Digital mammography. Left breast, MLO projection. 60-year-old patient.
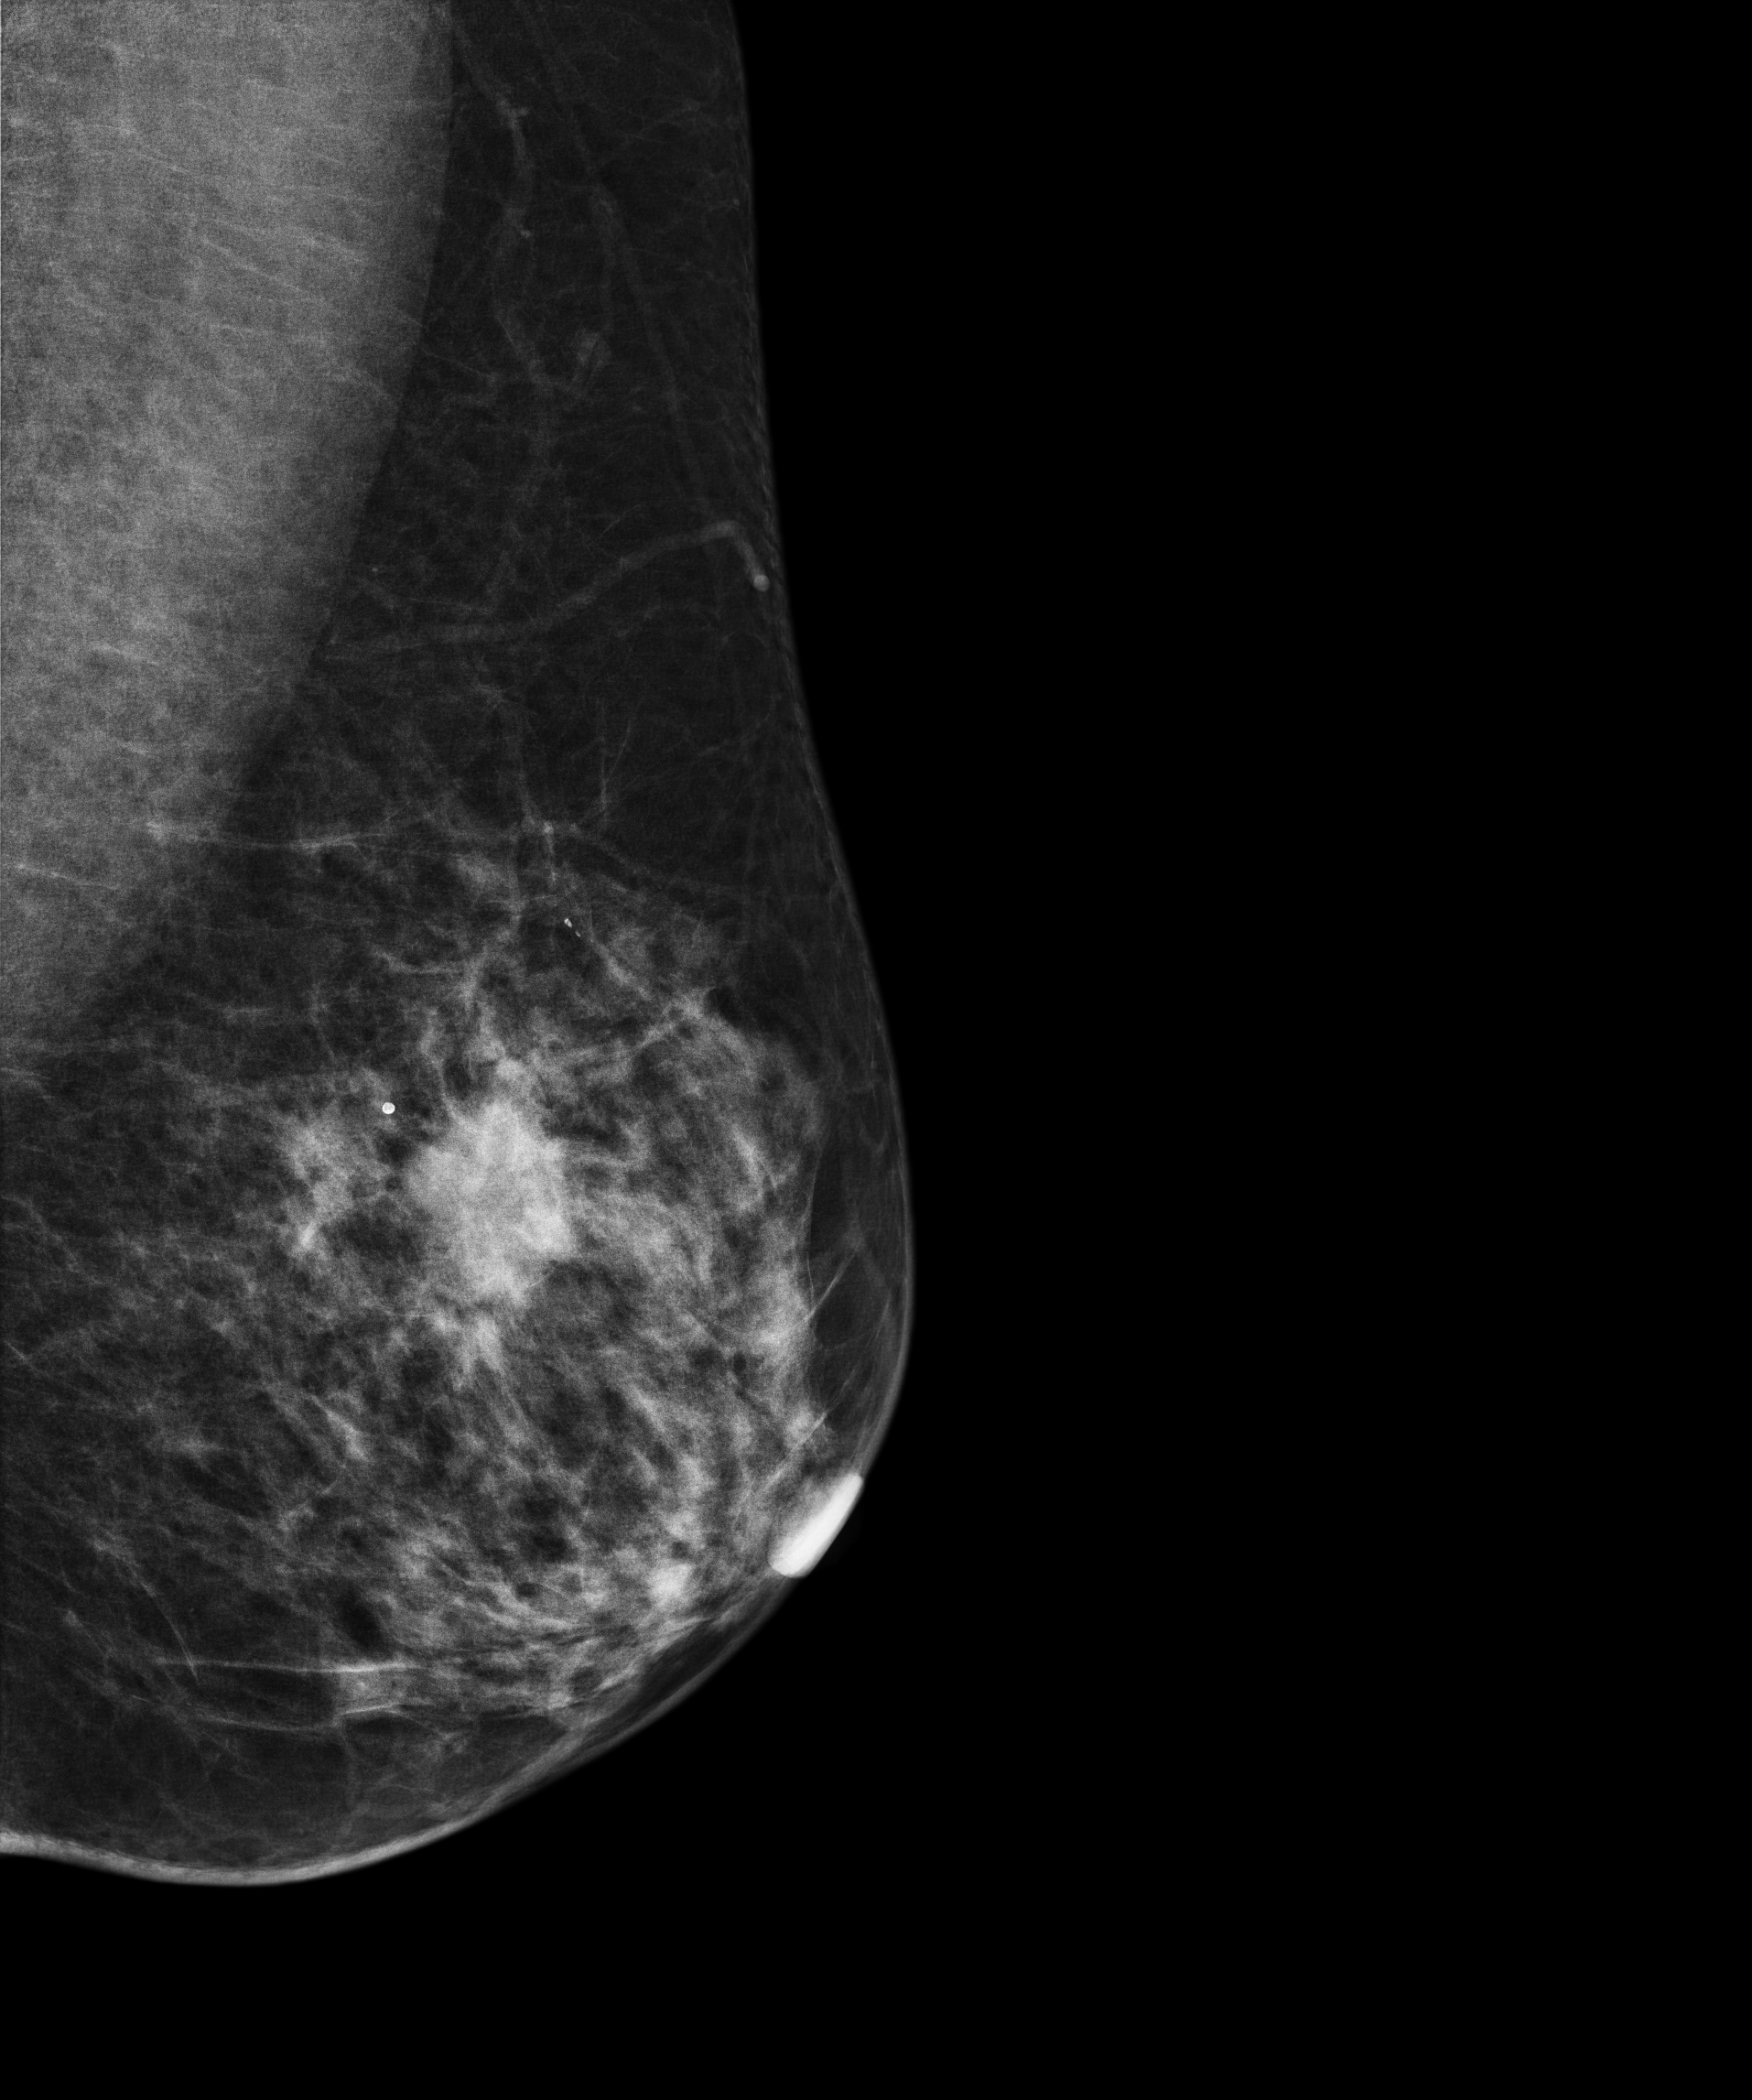
This breast has a mass, biopsy-proven malignant.